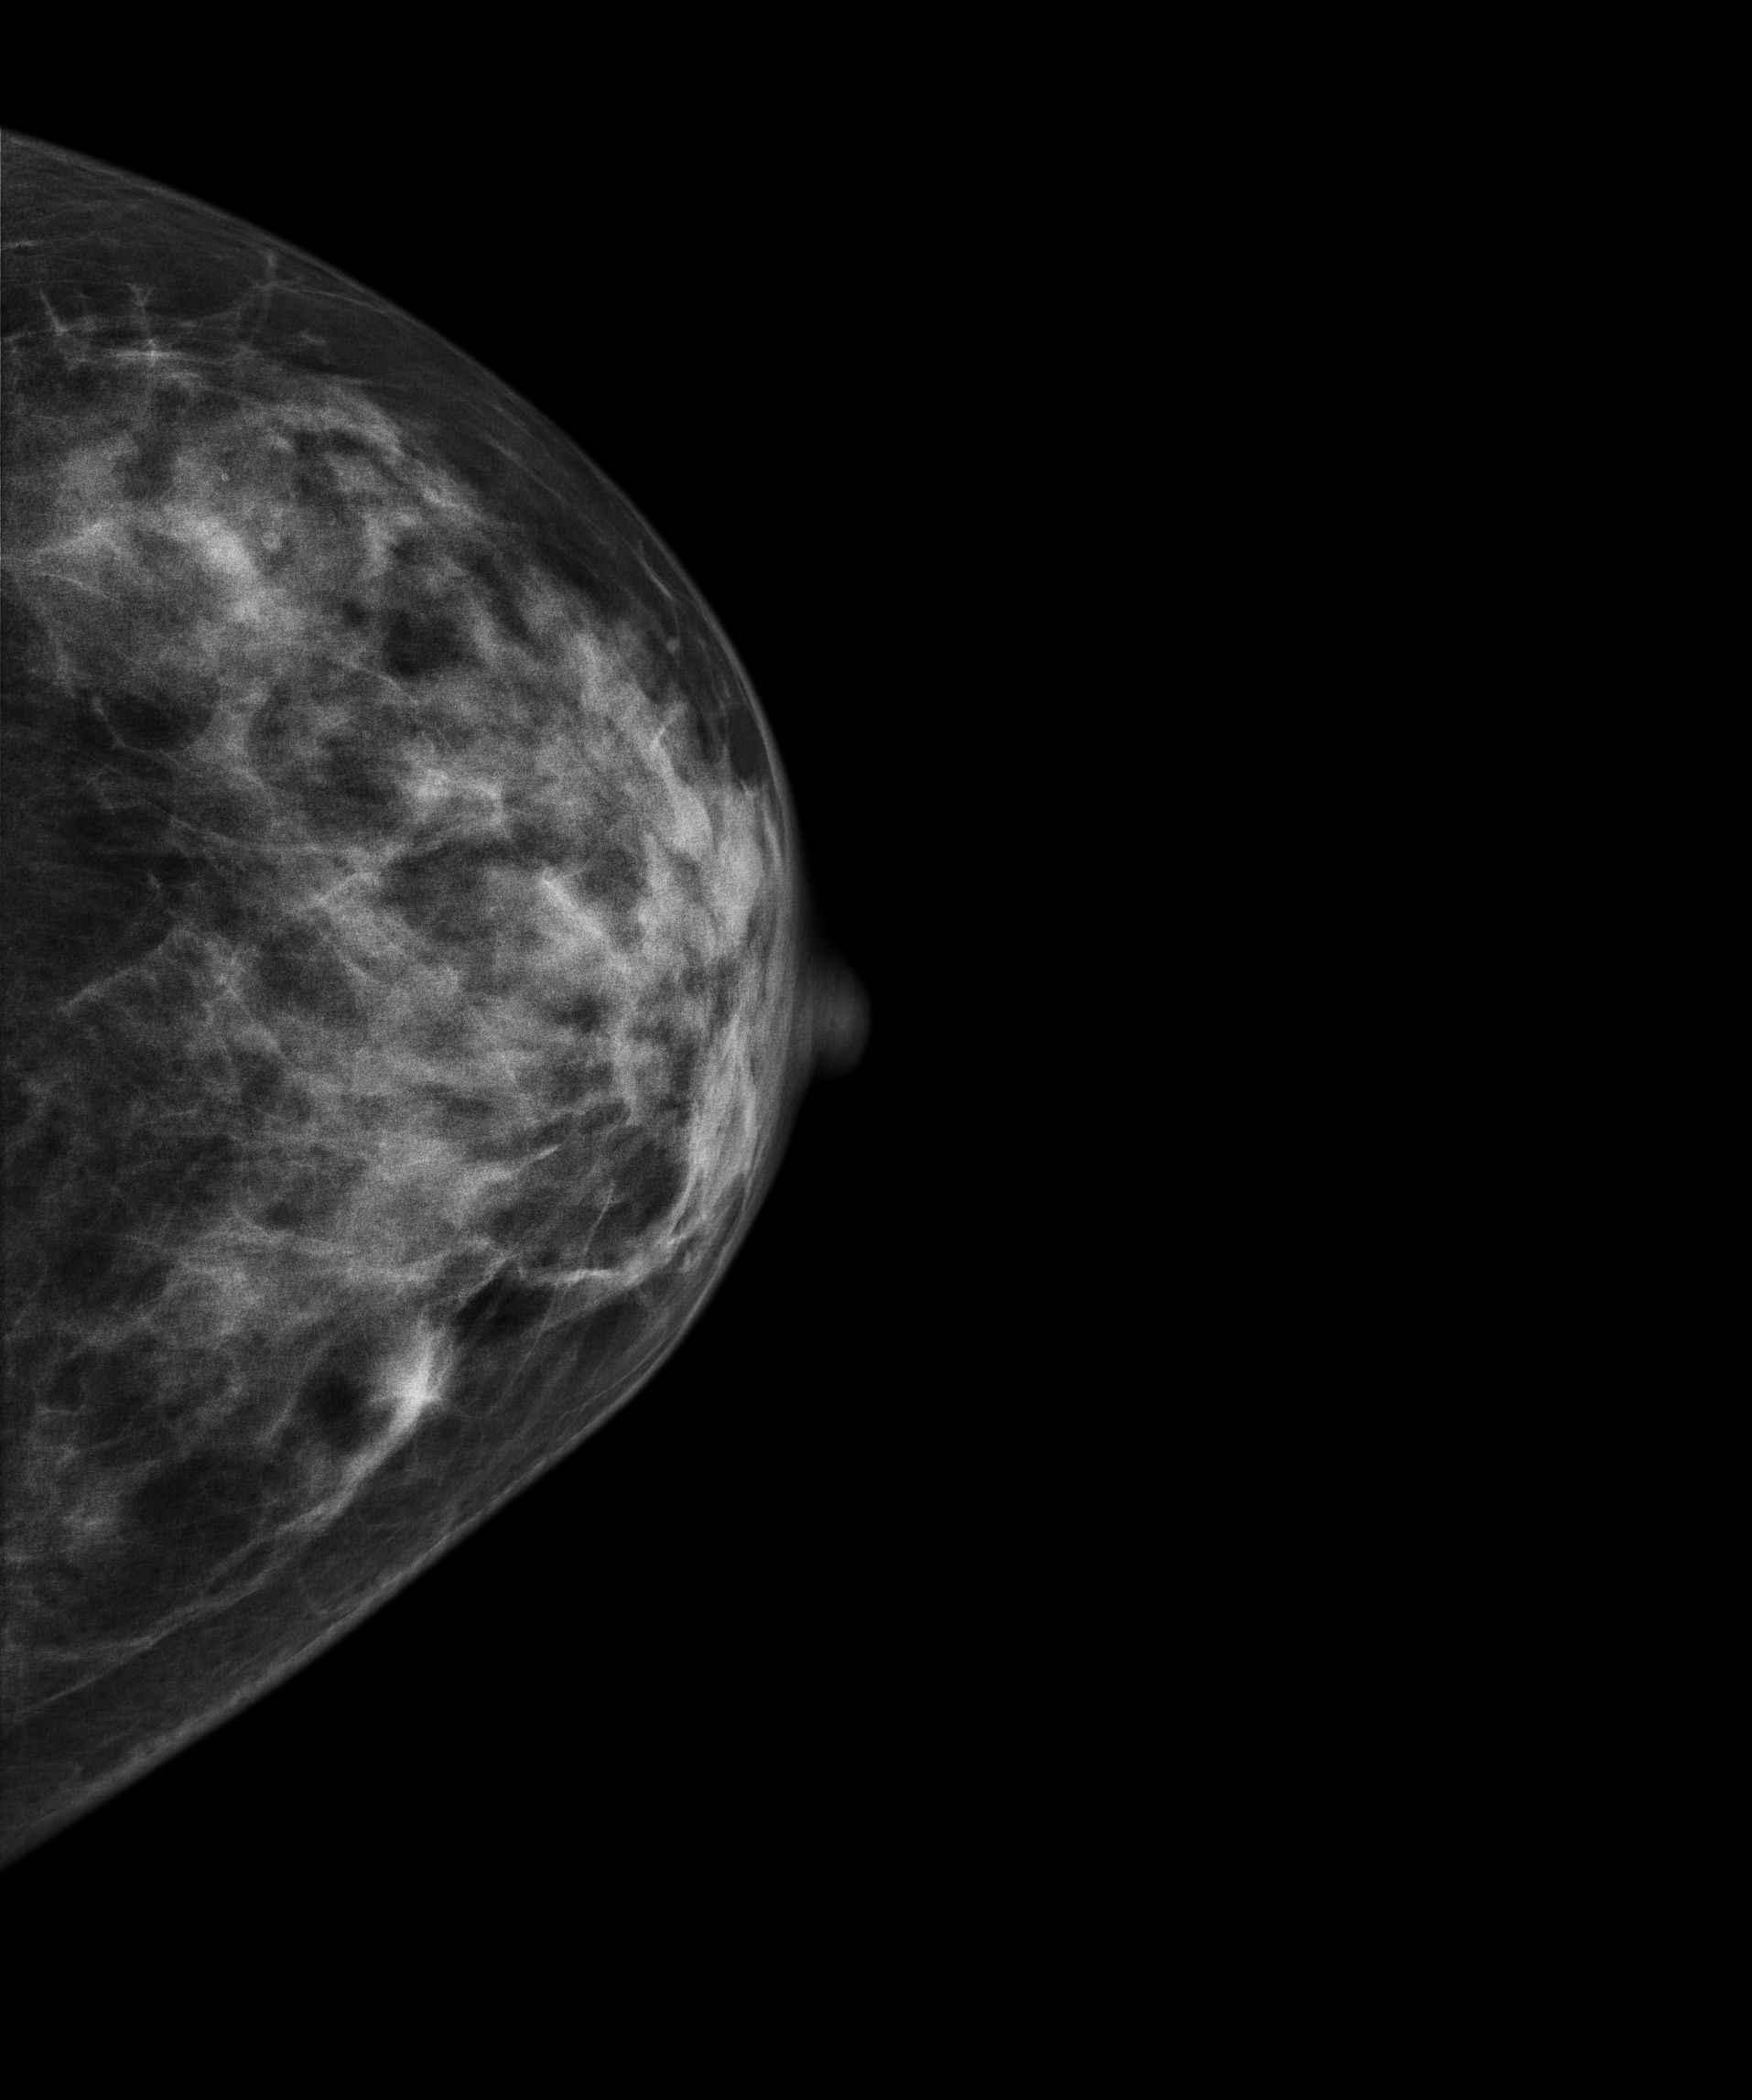
Cranio-caudal mammogram of the left breast. 46 y/o patient.
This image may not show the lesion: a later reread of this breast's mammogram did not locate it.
This breast has a mass, biopsy-confirmed benign.